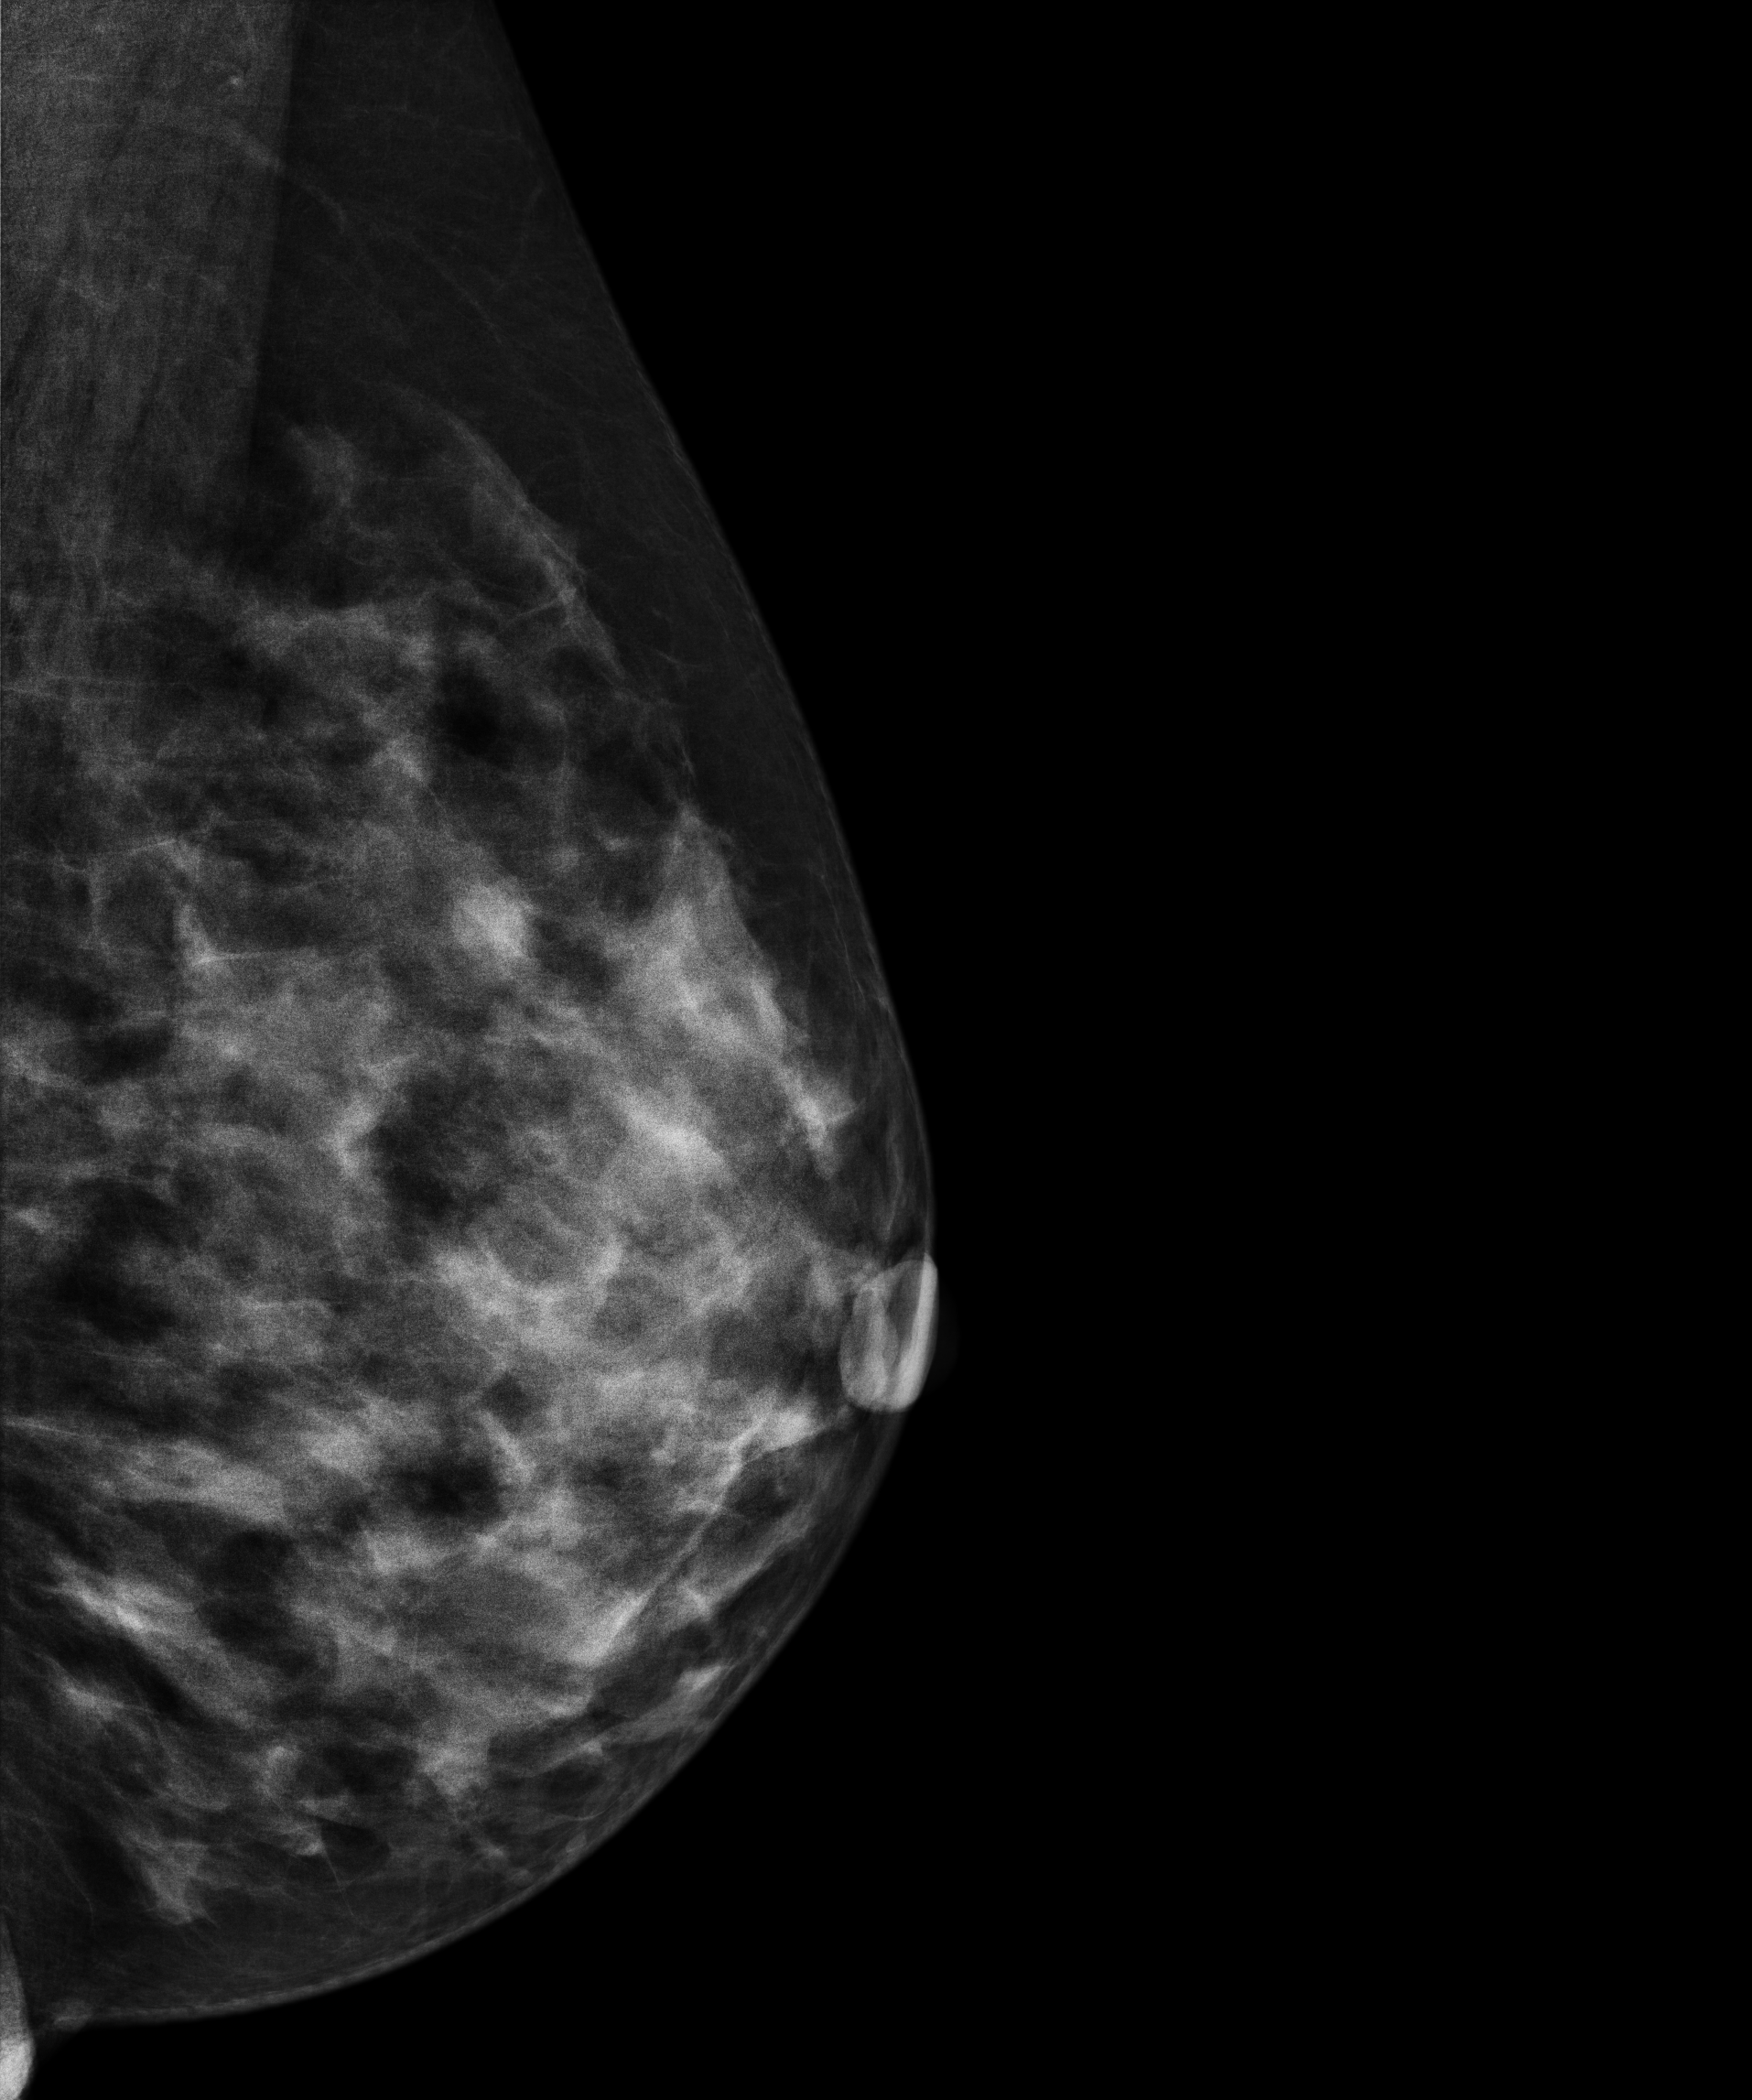
Mammogram, left breast, medio-lateral oblique view. 46 y/o patient.
Contralateral breast — no documented abnormality on this side.